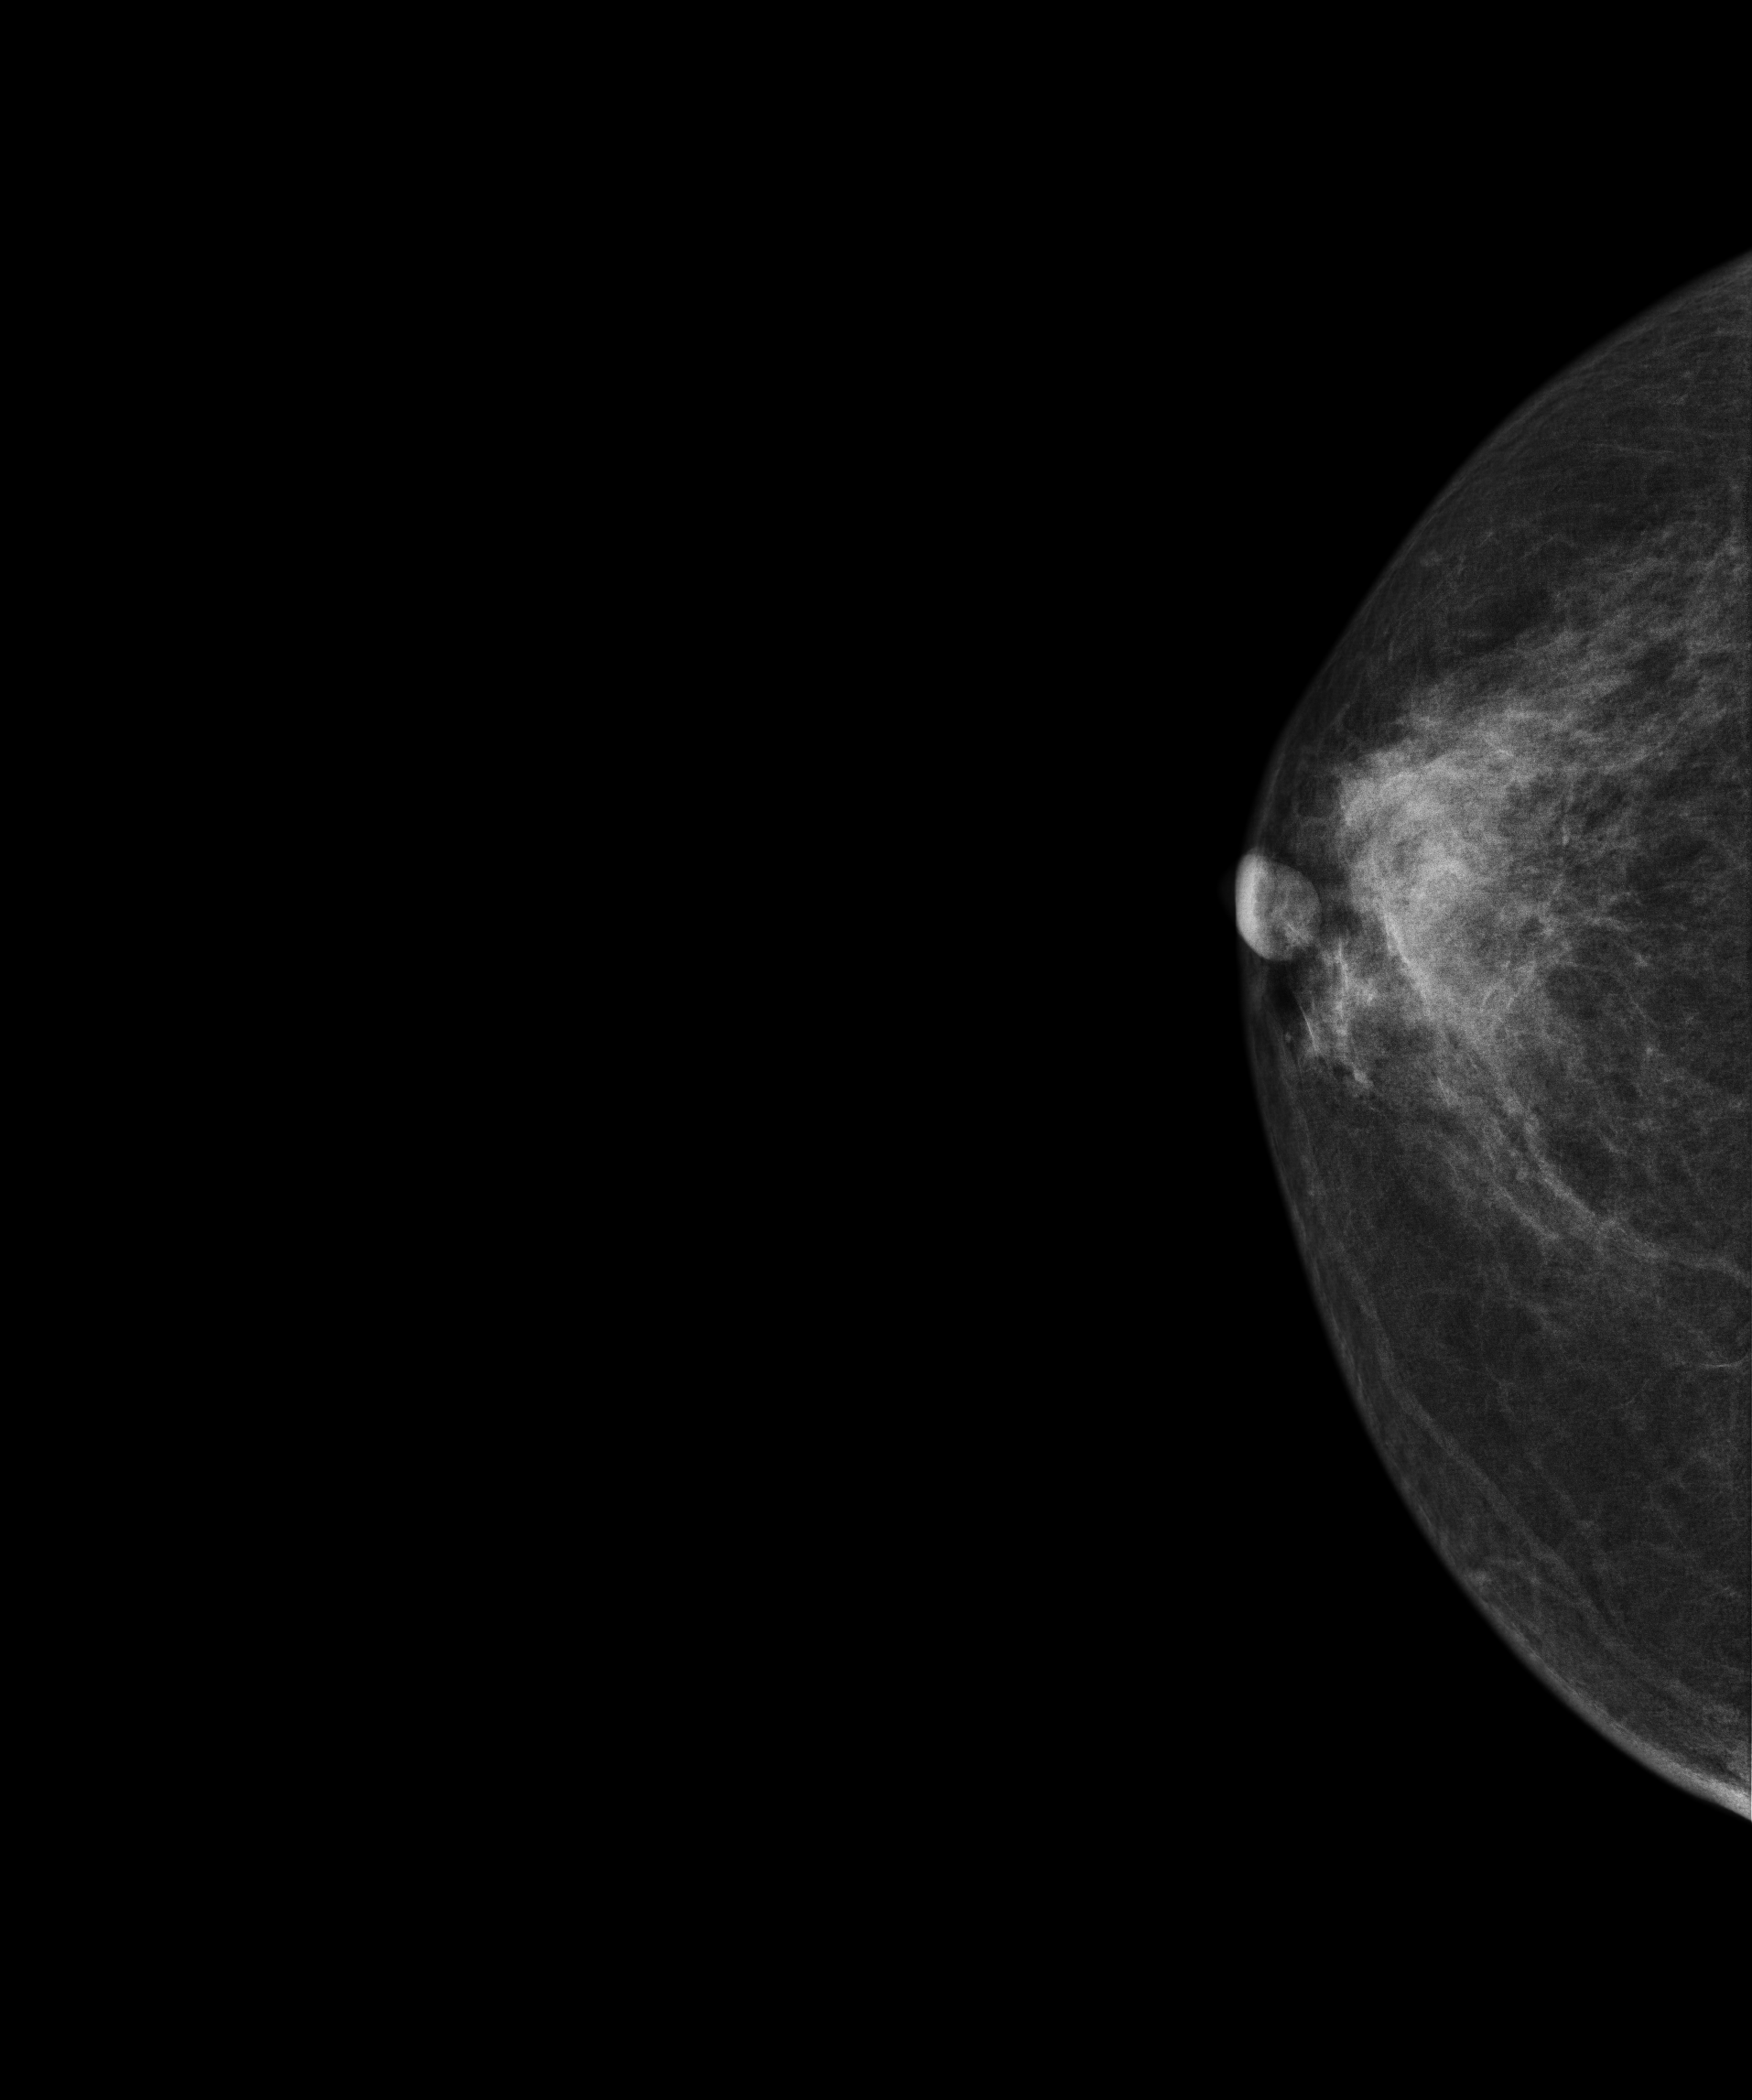
Mammogram — right cranio-caudal. Patient age 72.
Contralateral breast — no documented abnormality on this side.